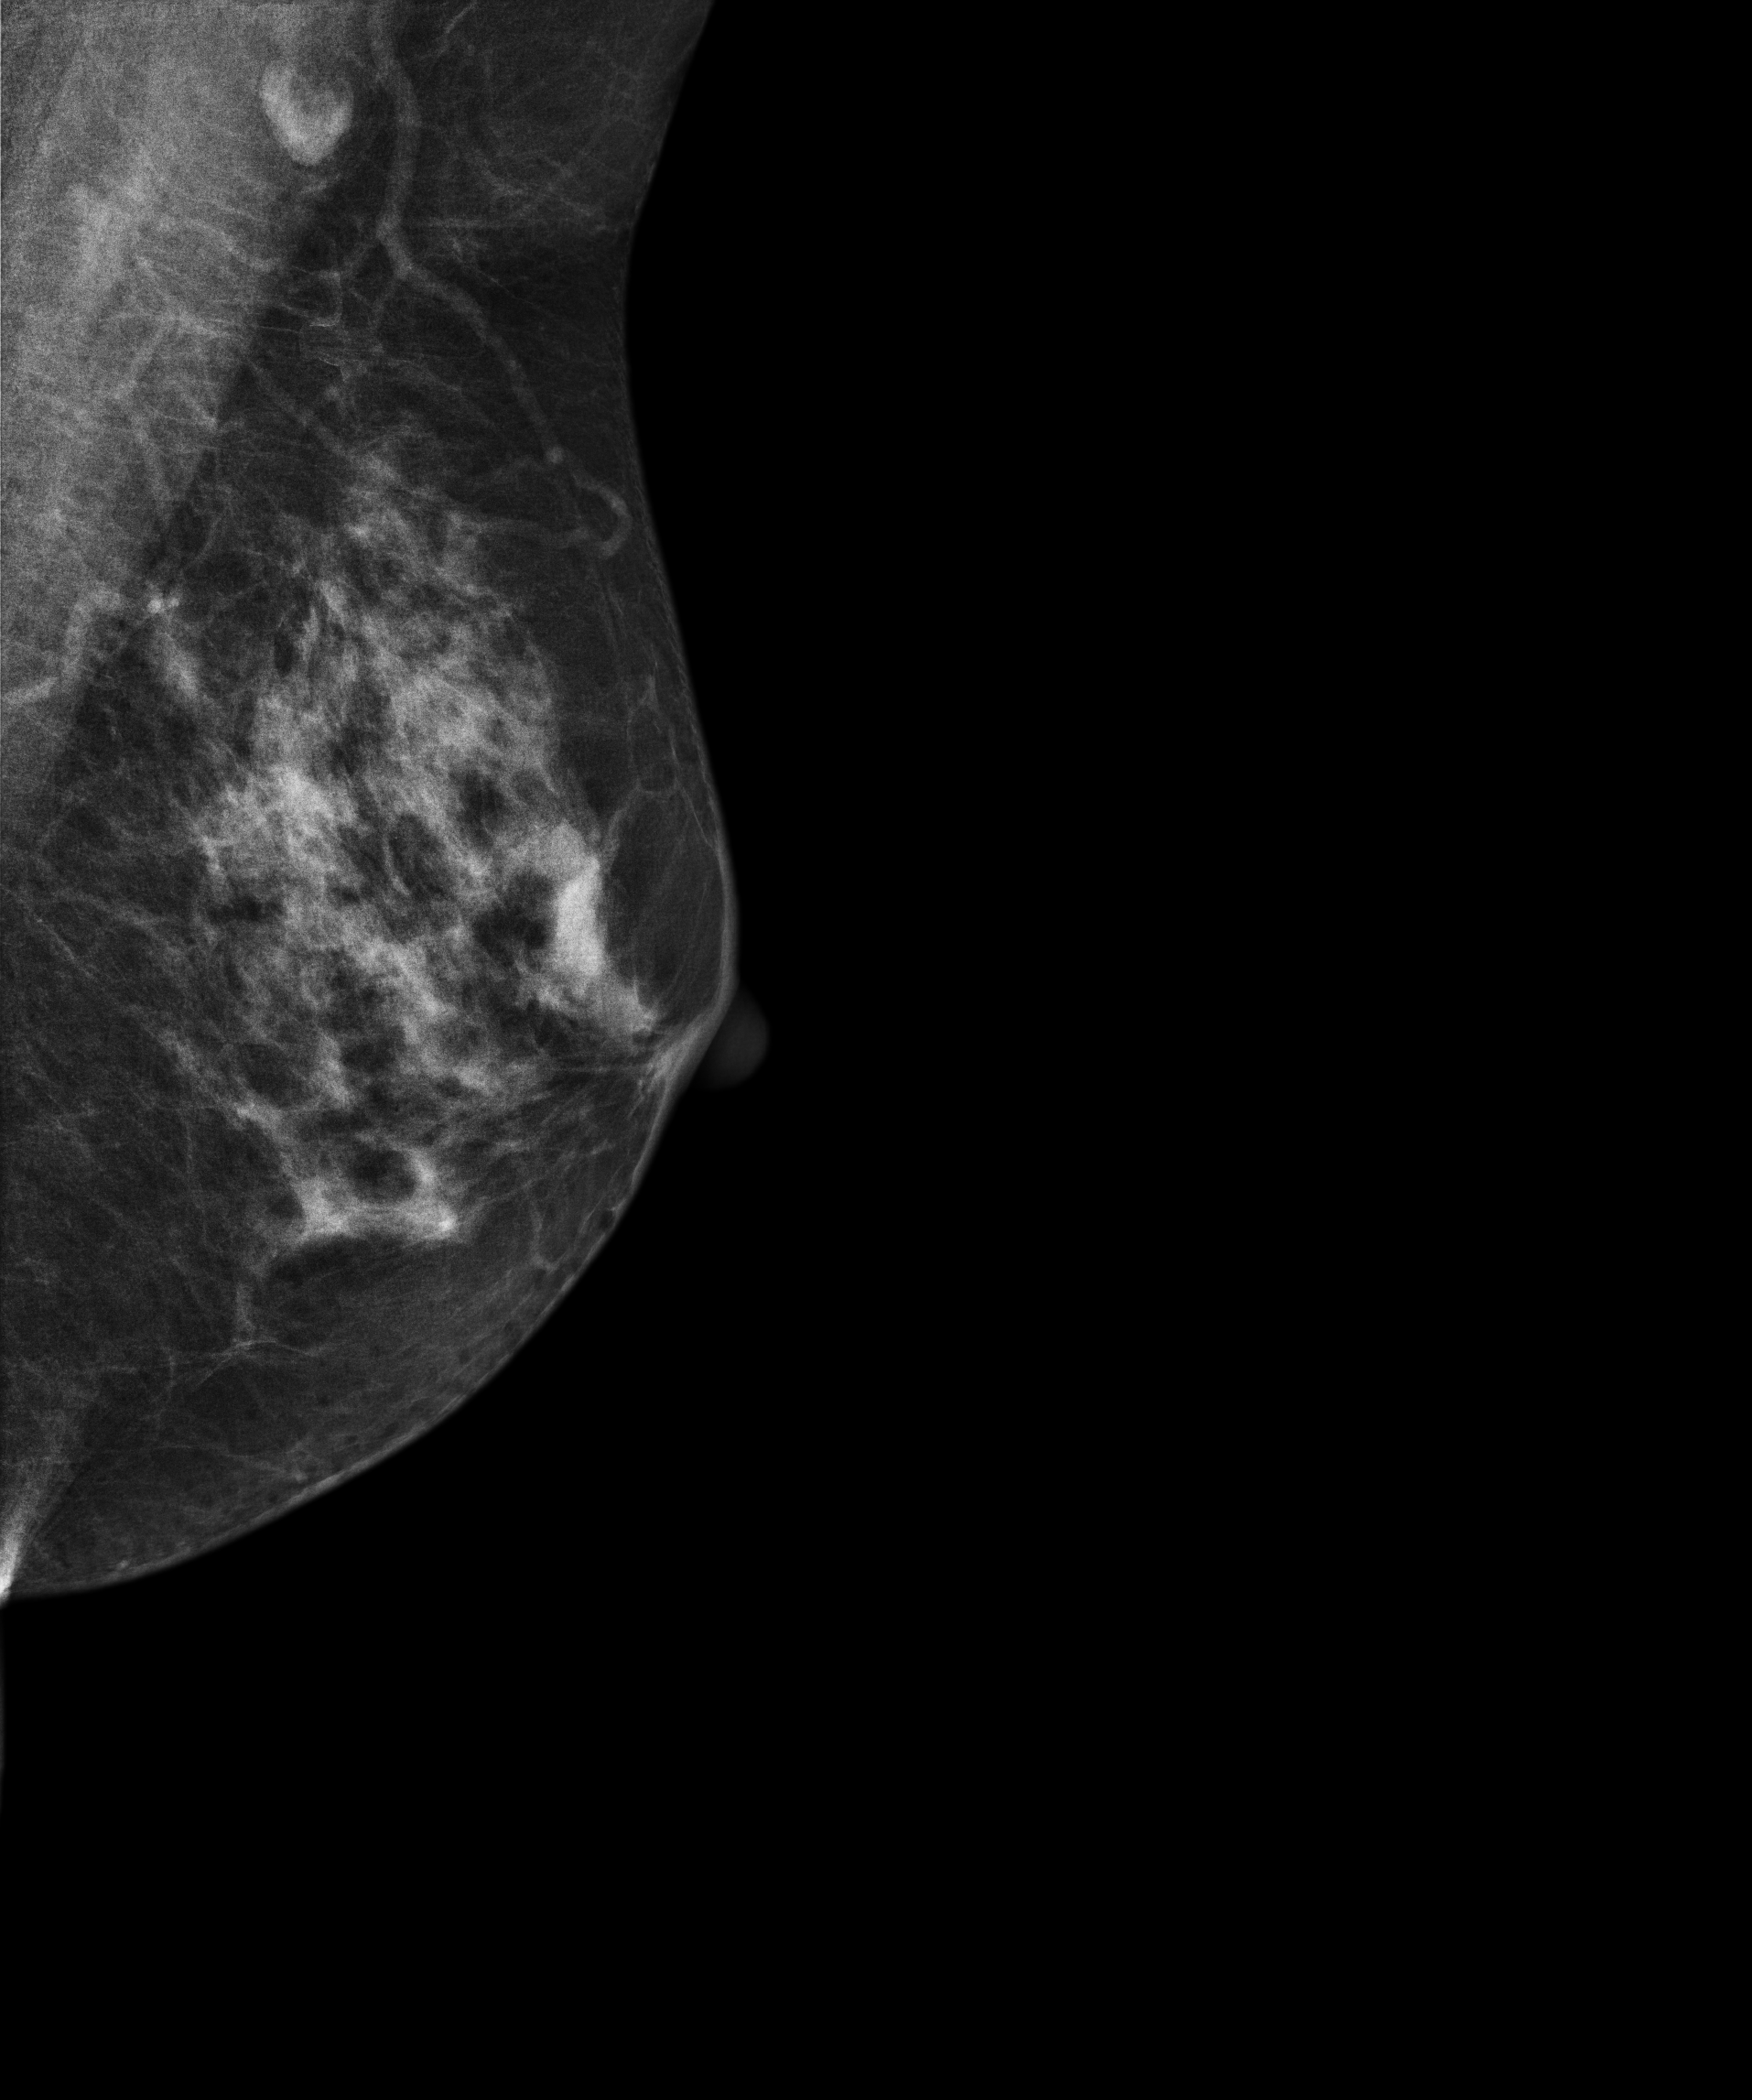
Mammogram — left MLO. 63-year-old patient.
Contralateral breast — no documented abnormality on this side.